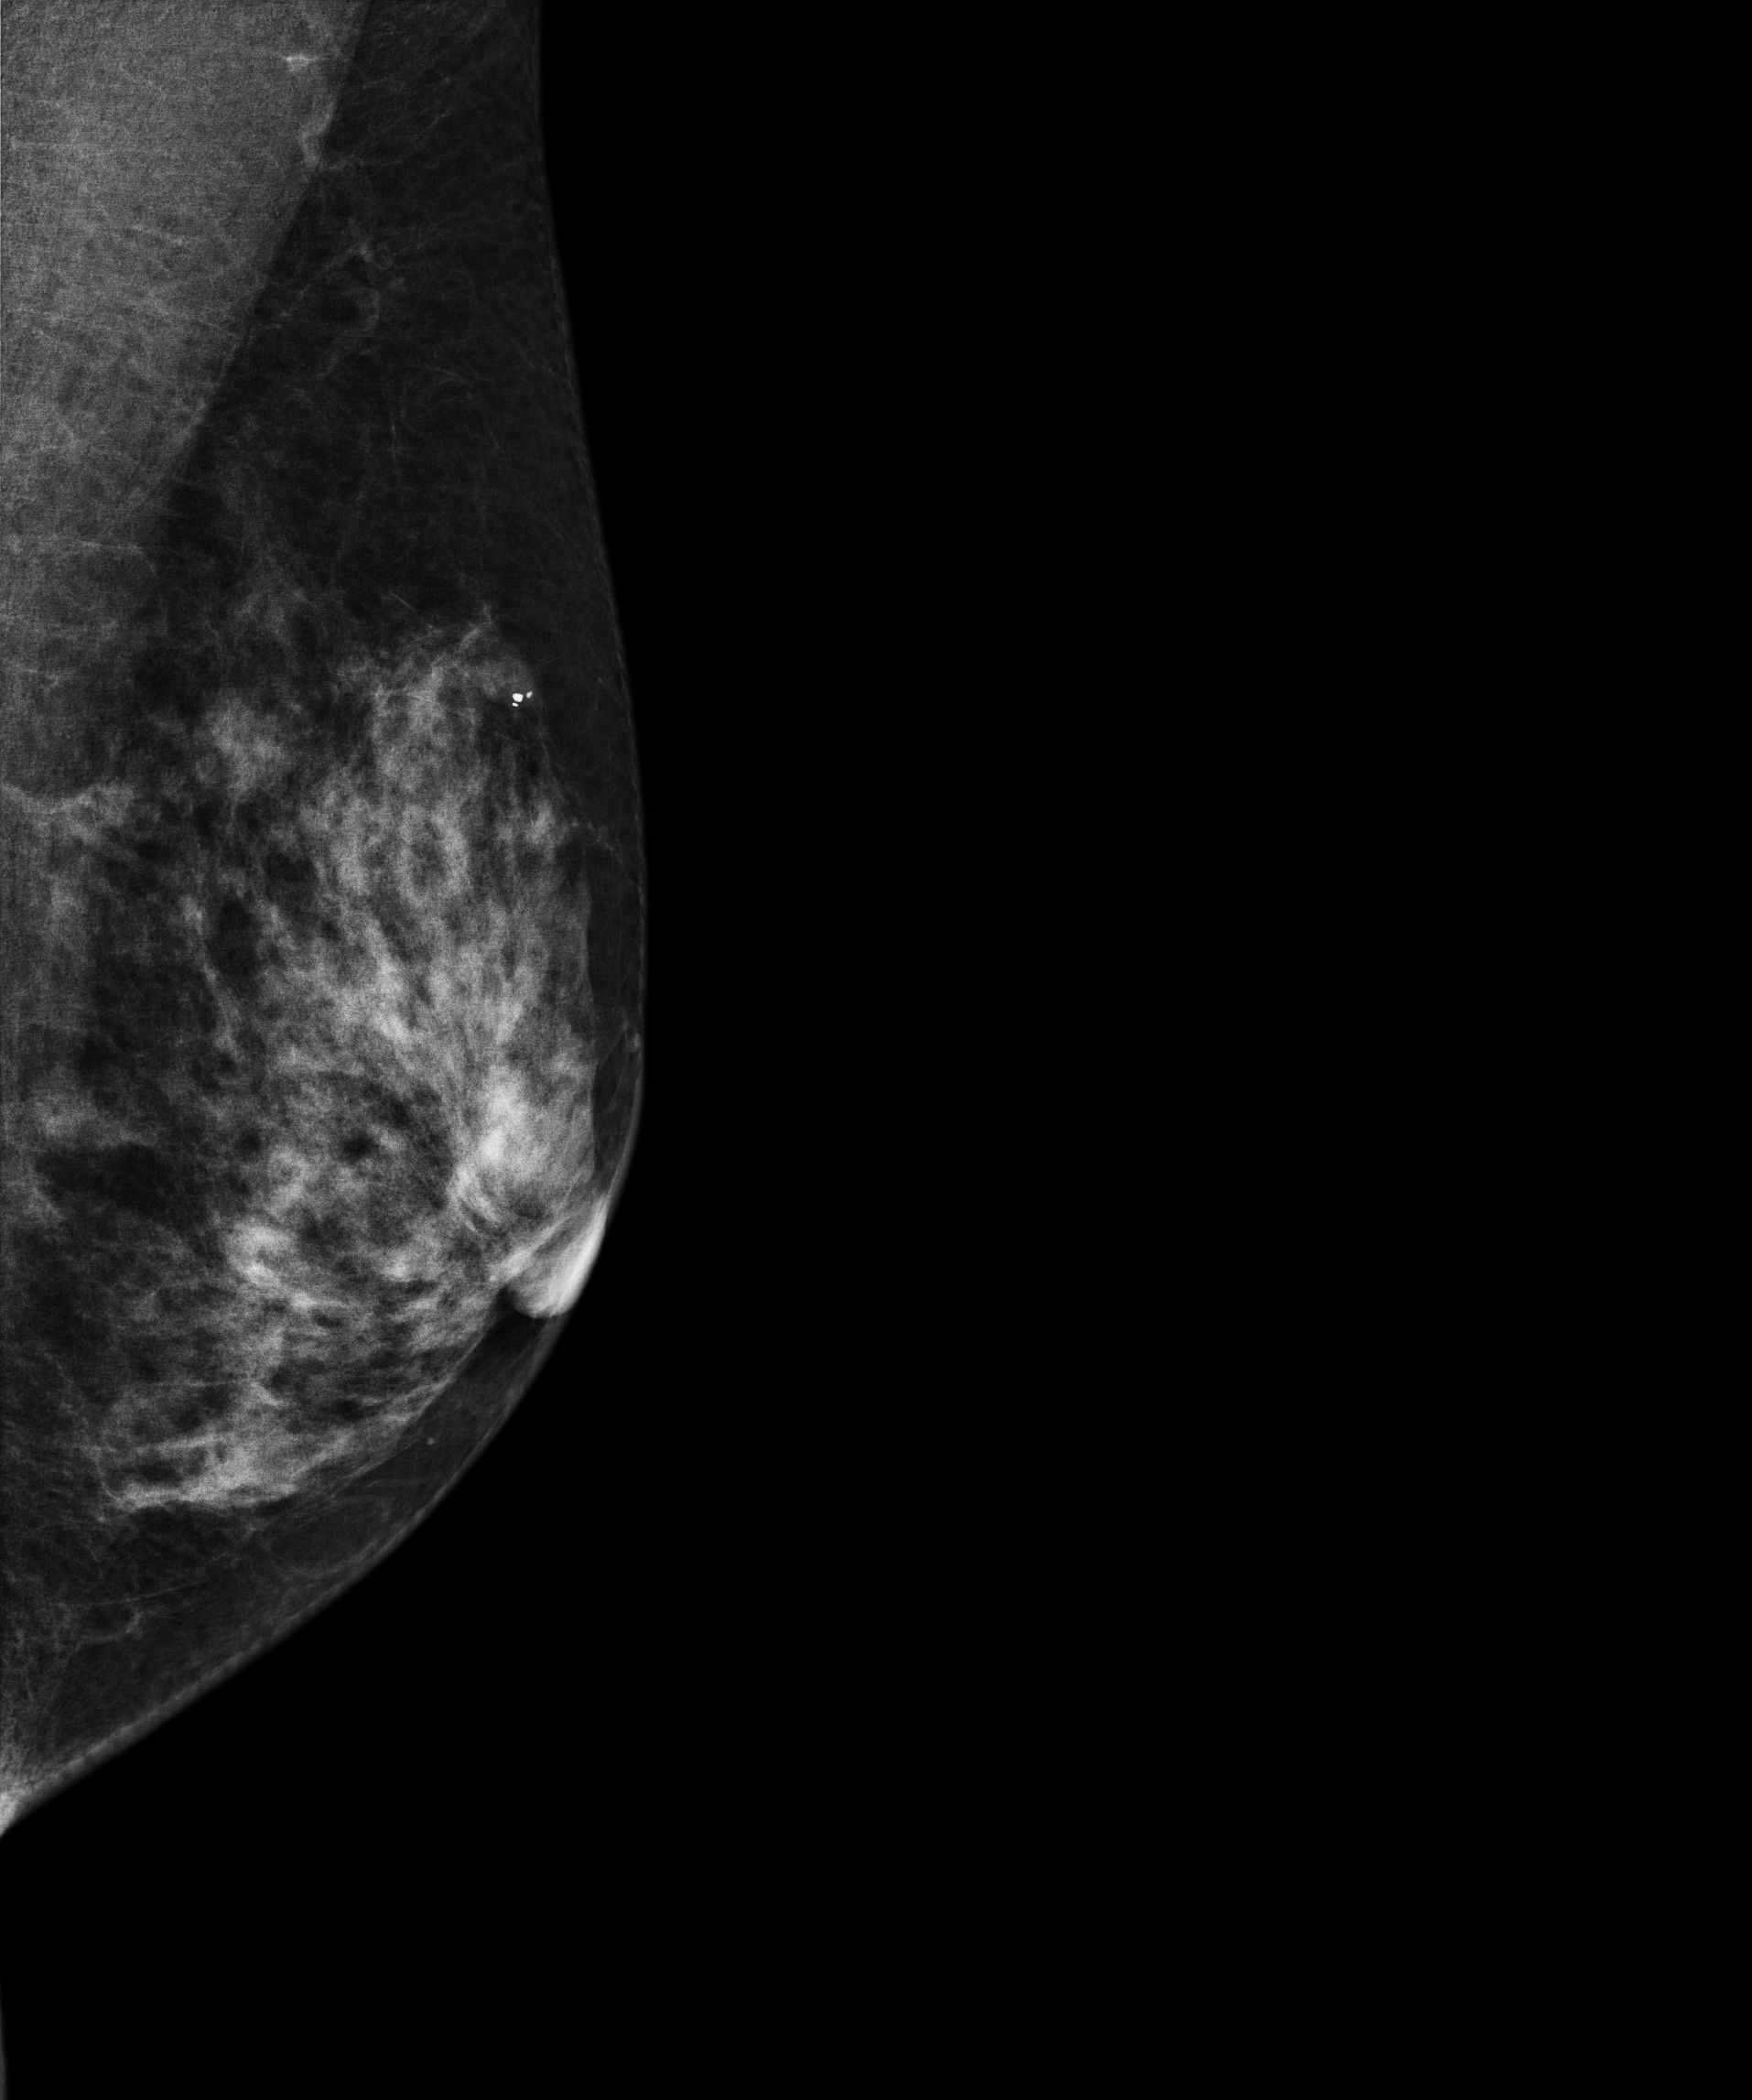
Mammogram — left medio-lateral oblique. 59-year-old patient.
Contralateral breast — no documented abnormality on this side.